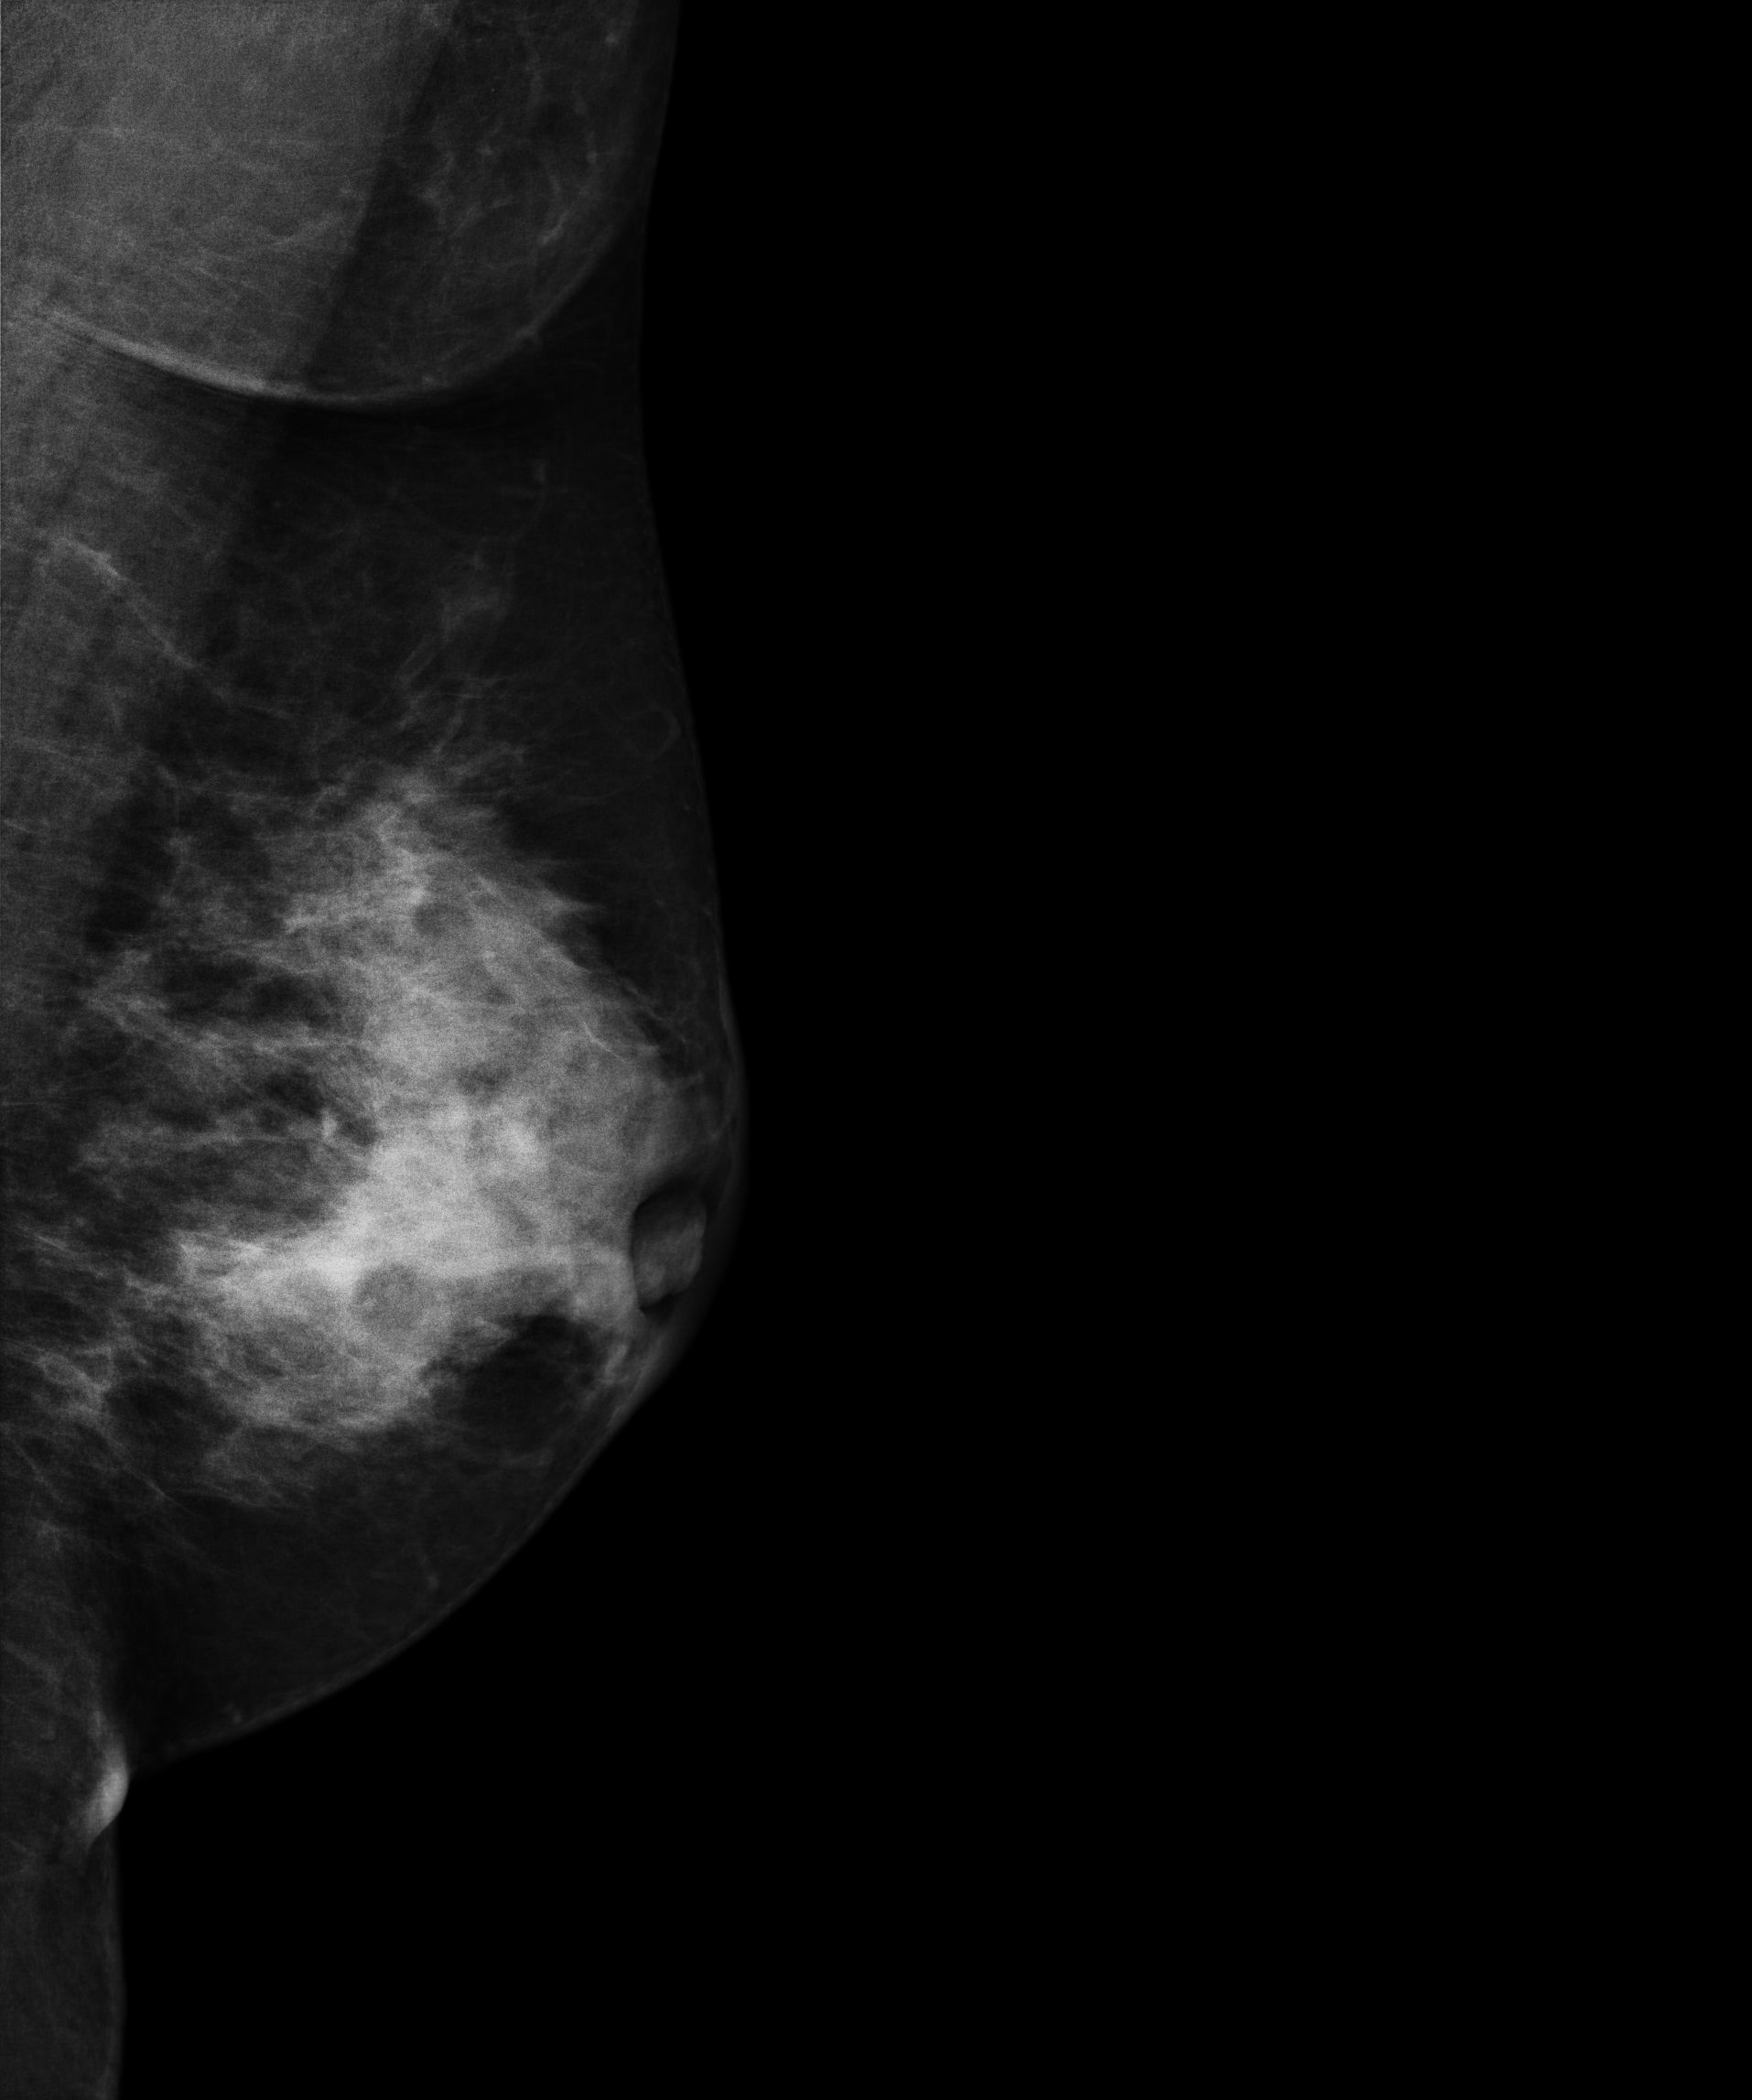
Mammogram, left breast, medio-lateral oblique view. 44-year-old patient.
This breast has a mass, pathology-confirmed malignant. Molecular subtype: luminal B.